Mammogram, left breast, MLO view. 48-year-old patient.
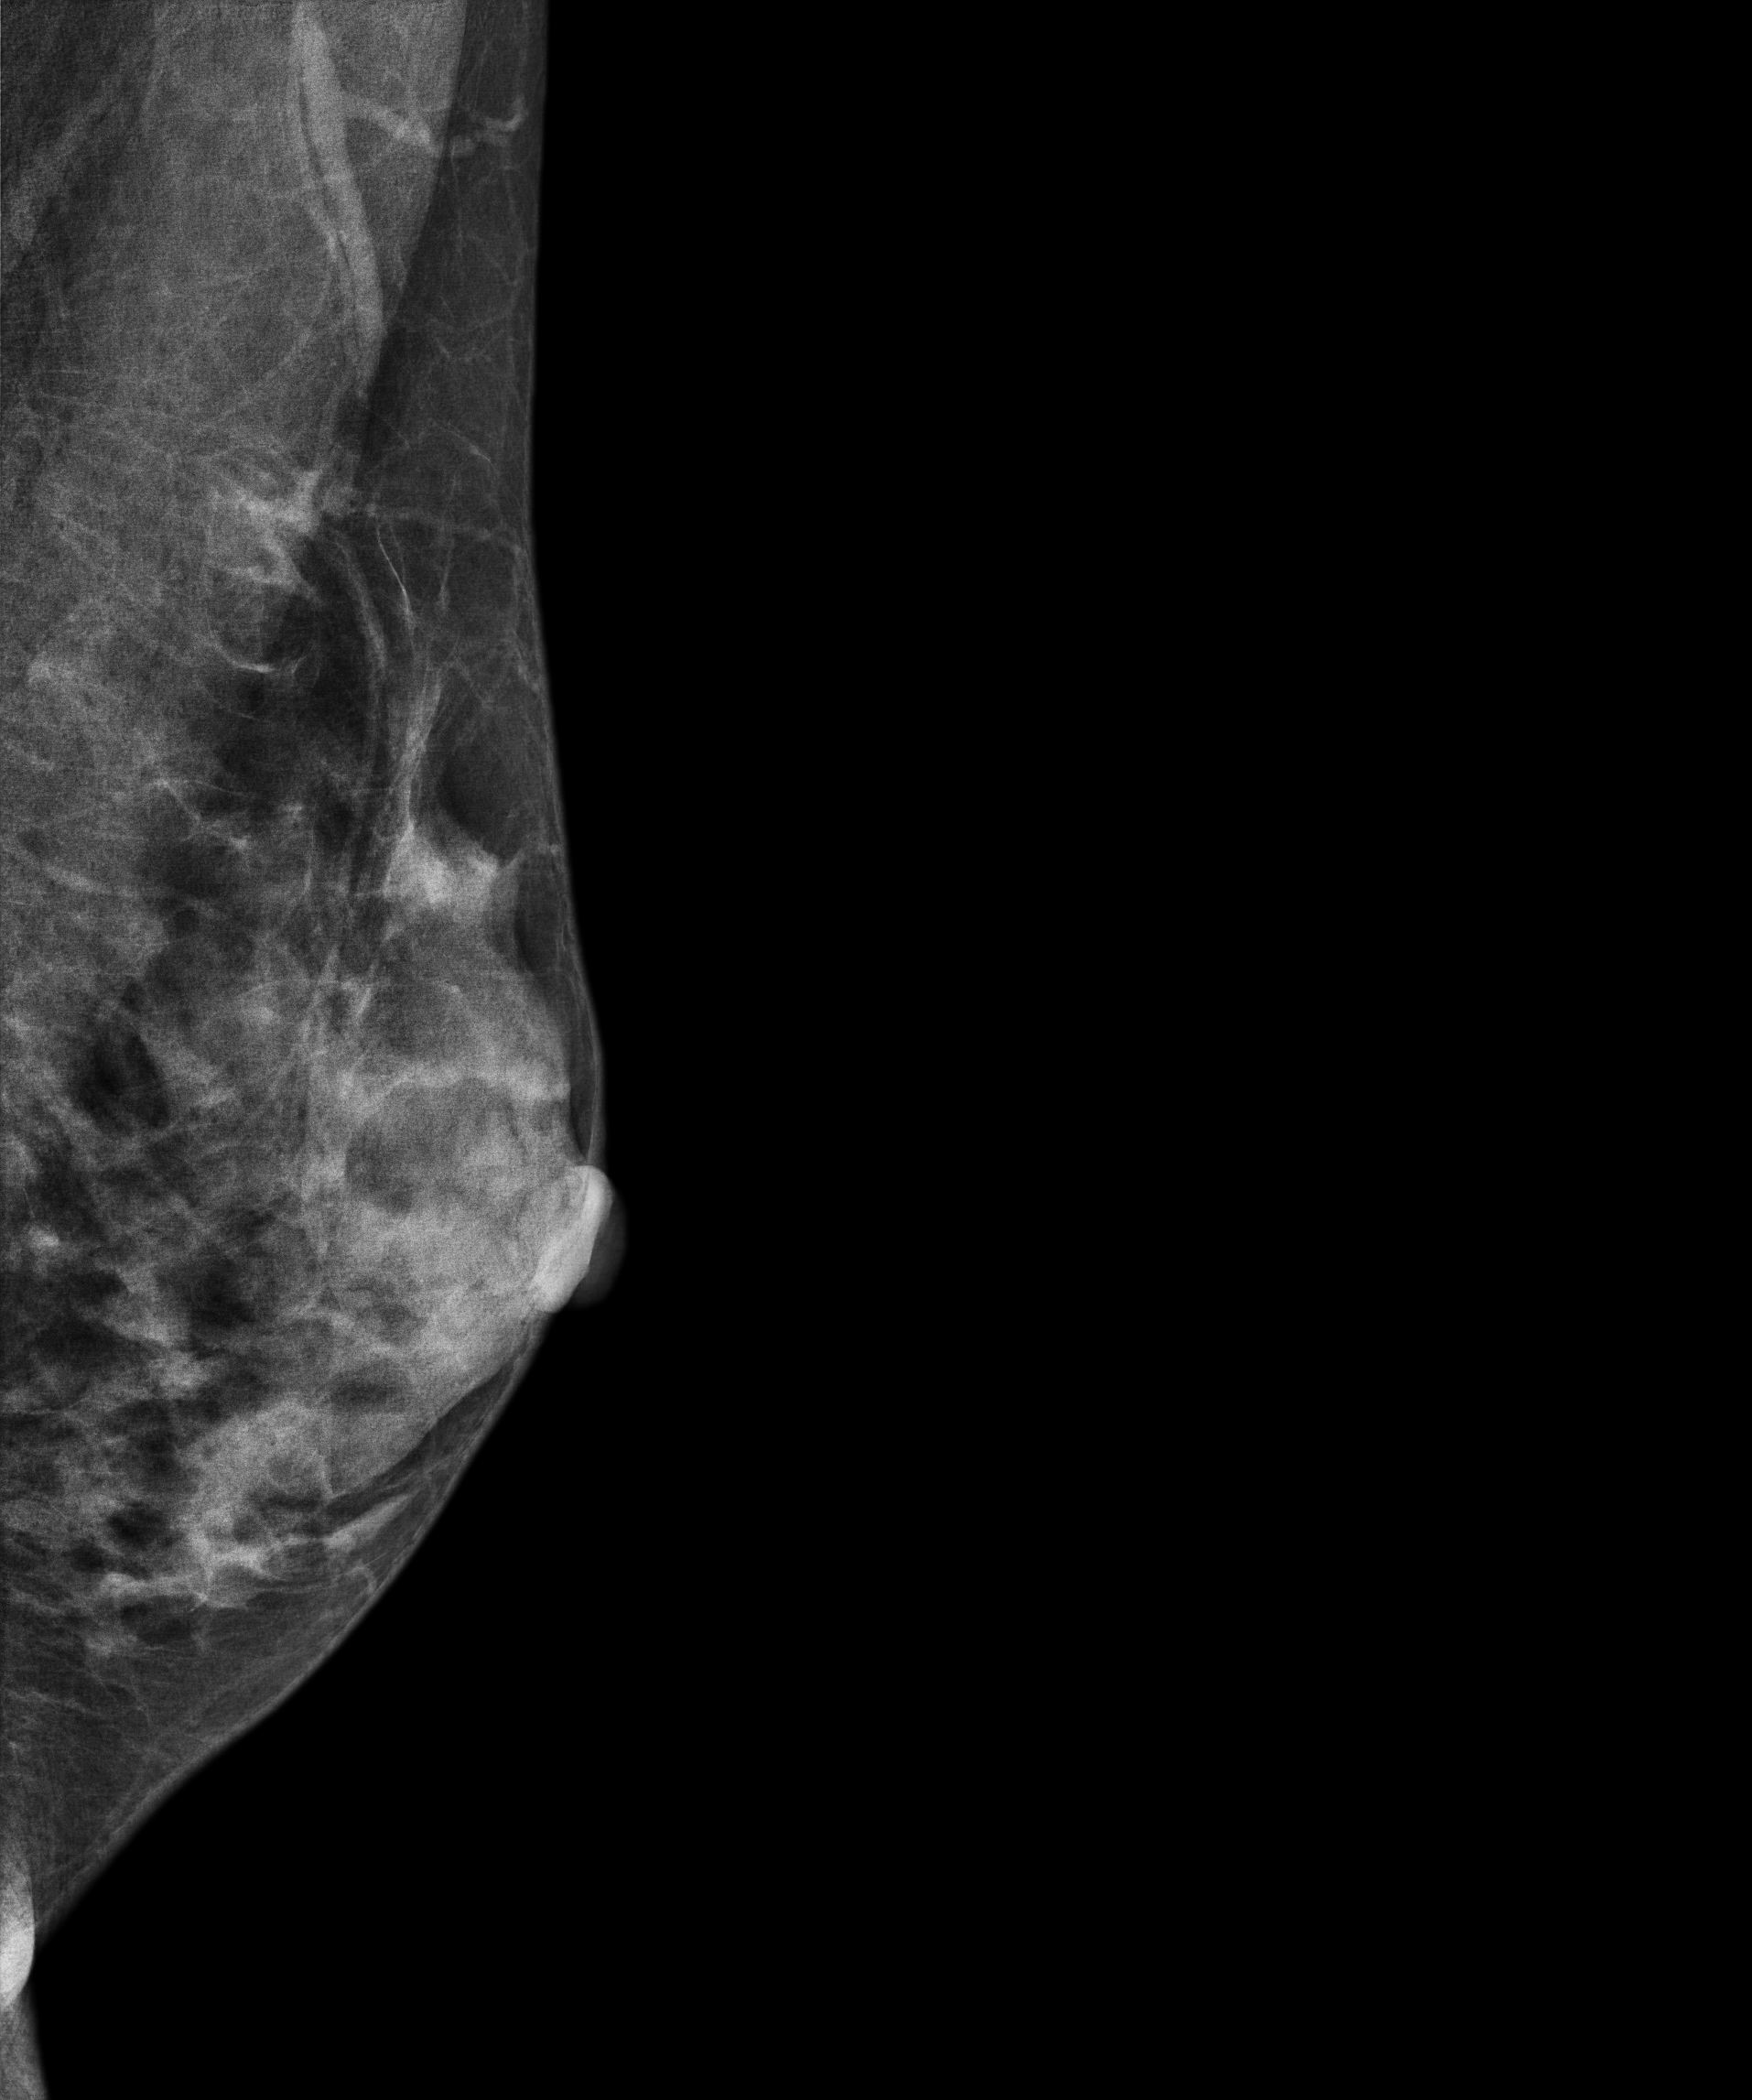
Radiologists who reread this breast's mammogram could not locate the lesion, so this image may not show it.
This breast has a mass, pathology-confirmed benign.